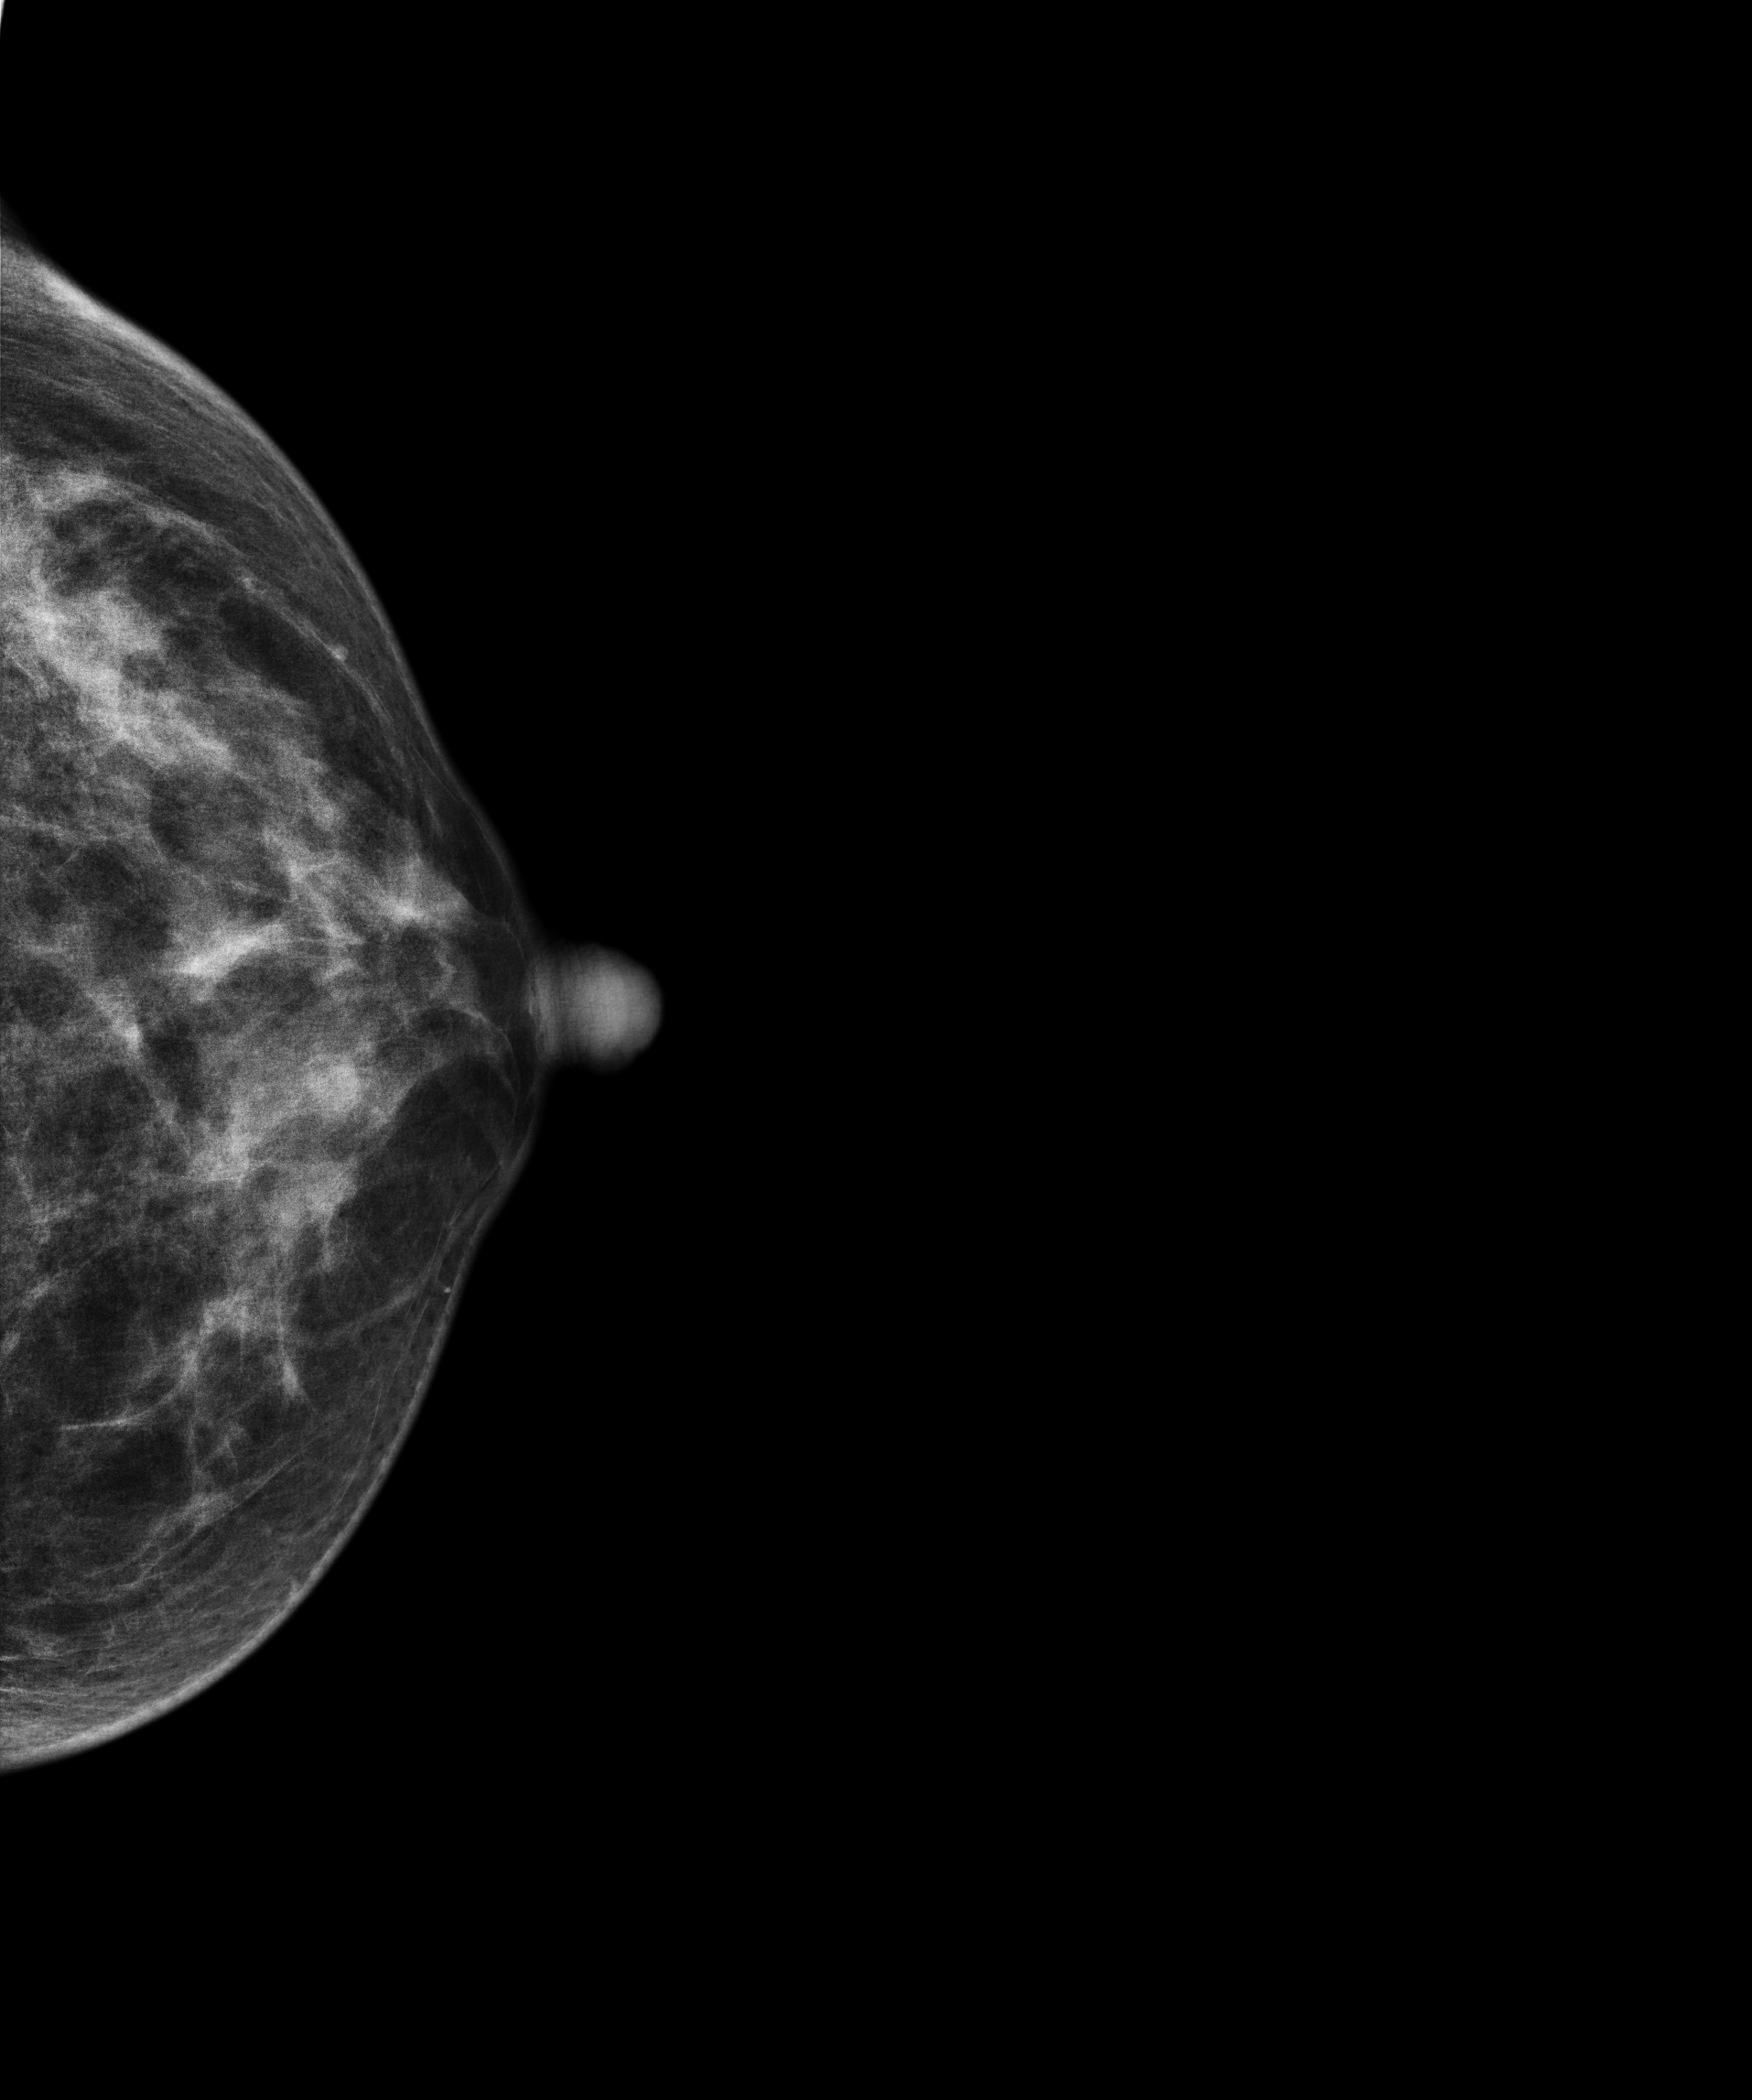
Cranio-caudal mammogram of the left breast. Patient age 51.
Contralateral breast — no documented abnormality on this side.